Mammogram — left MLO. 62 y/o patient.
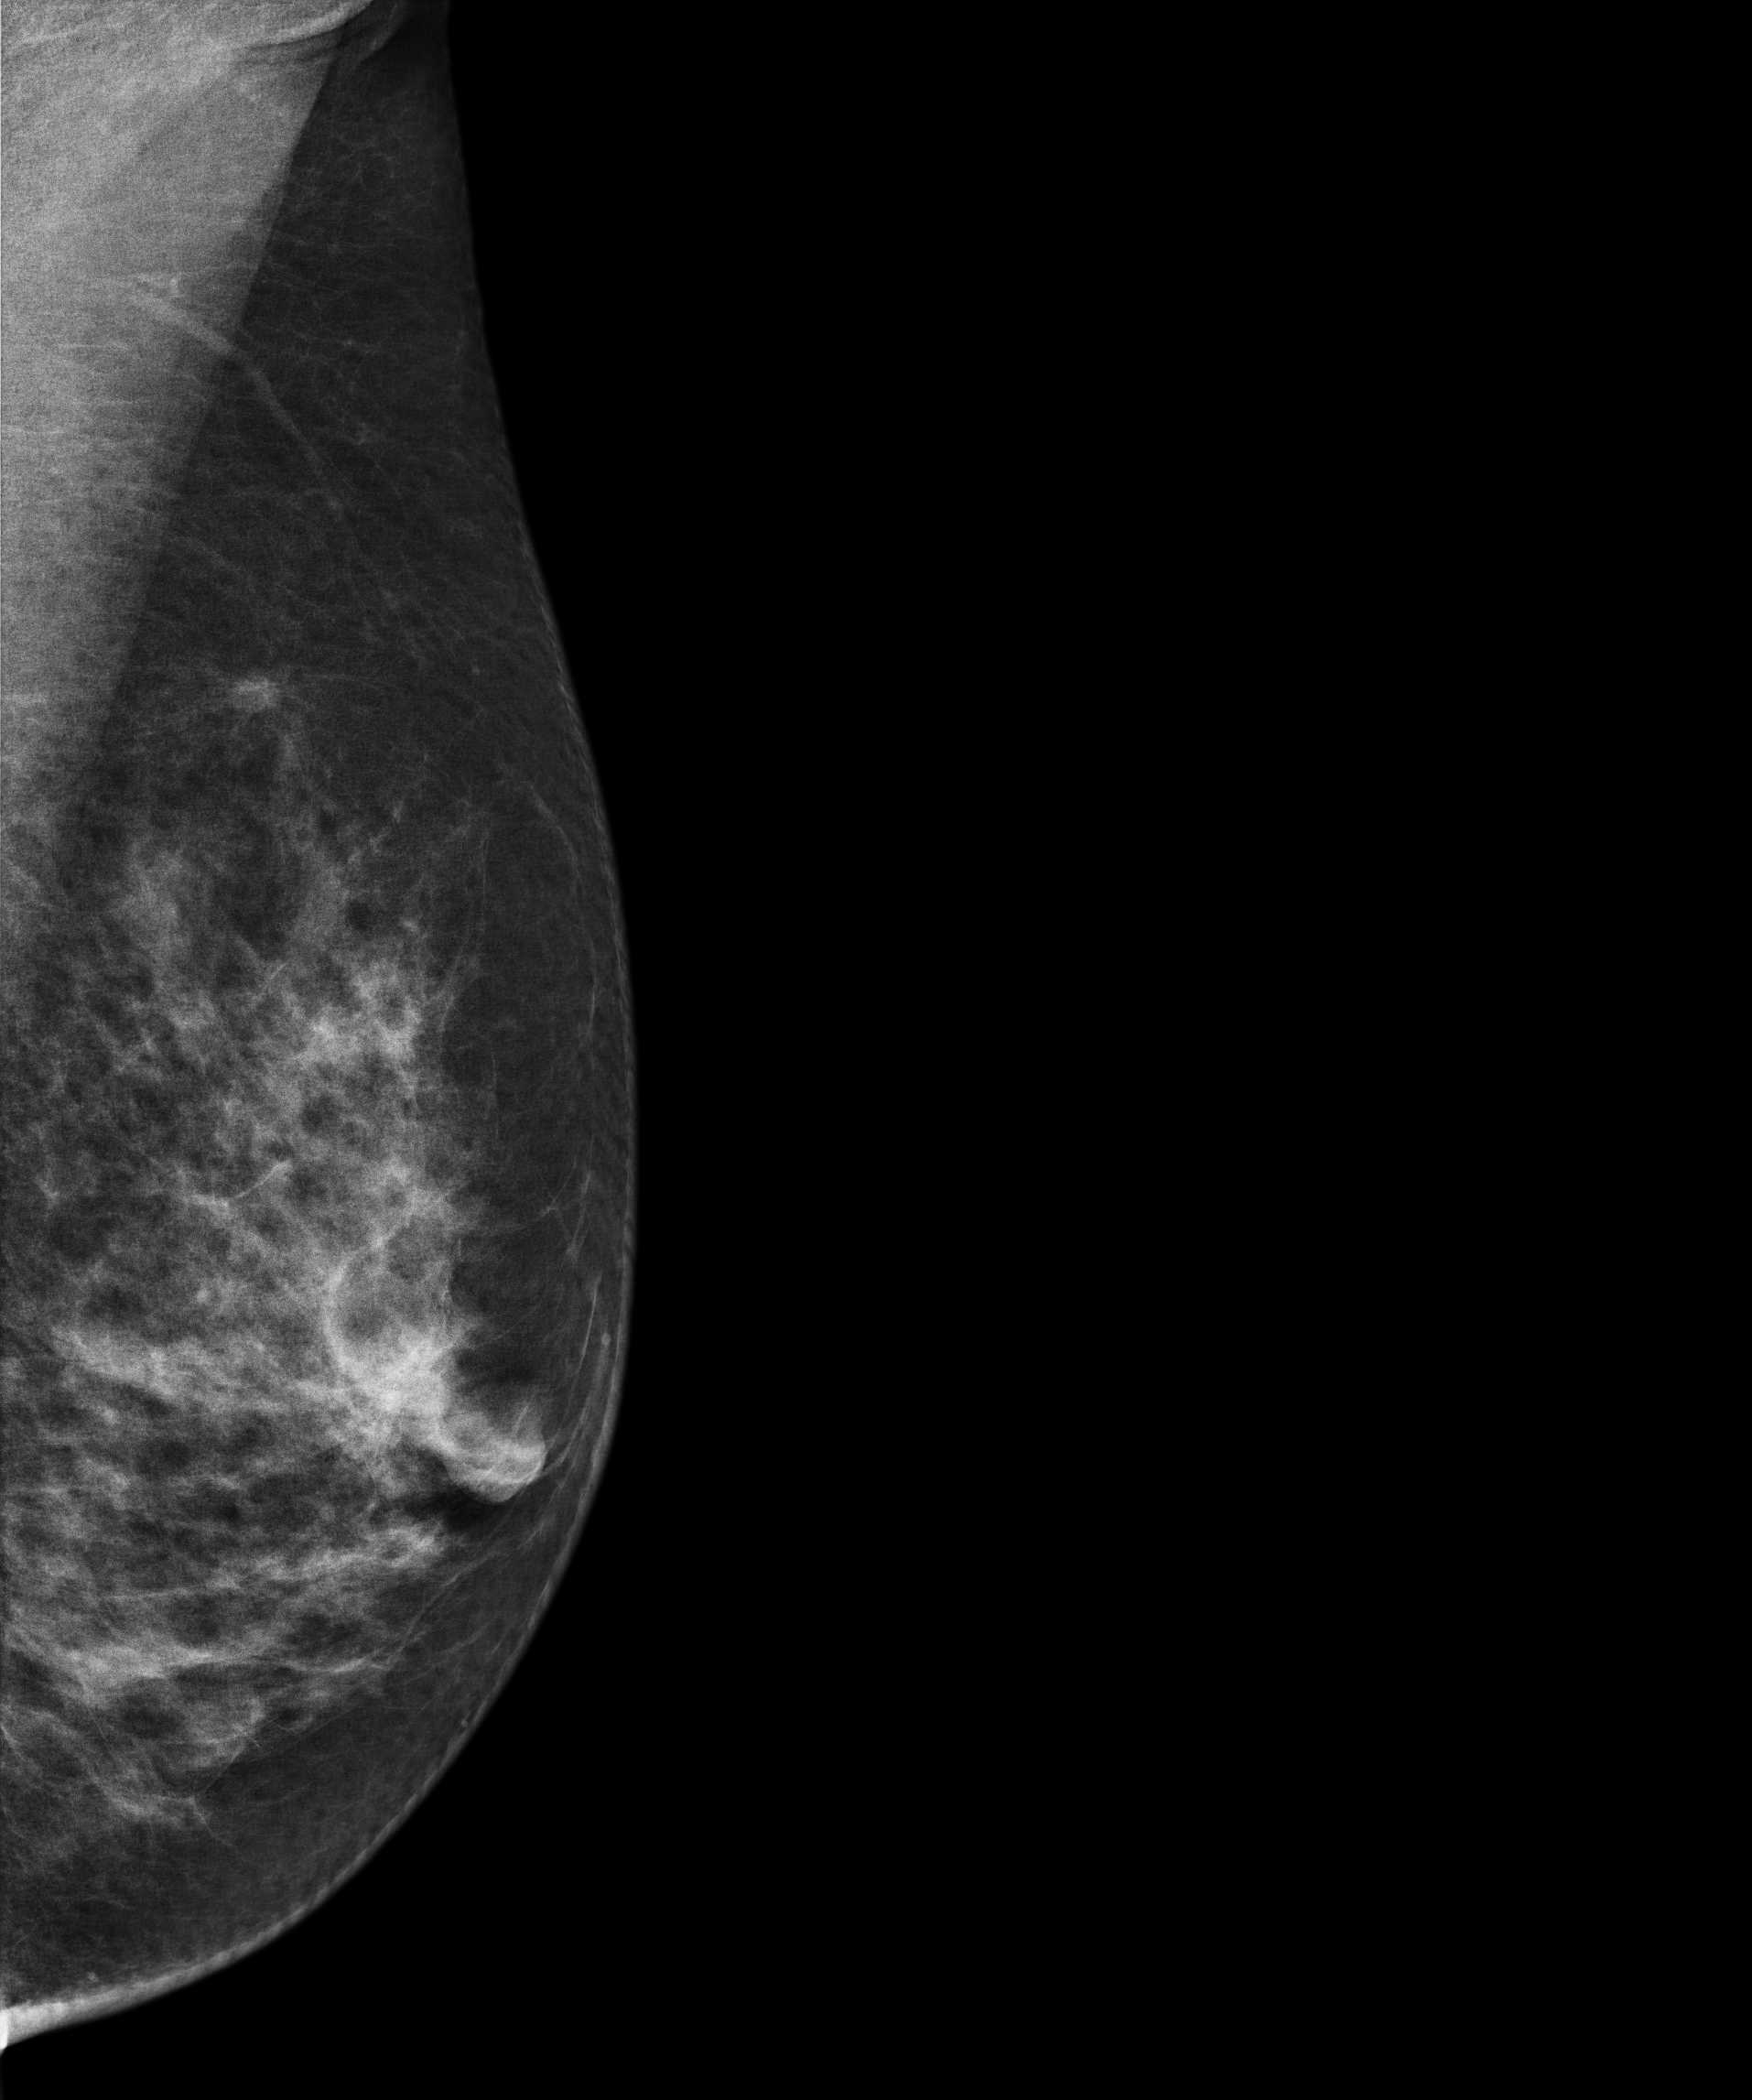
Contralateral breast — no documented abnormality on this side.